Digital mammography. Left breast, CC projection. 34-year-old patient.
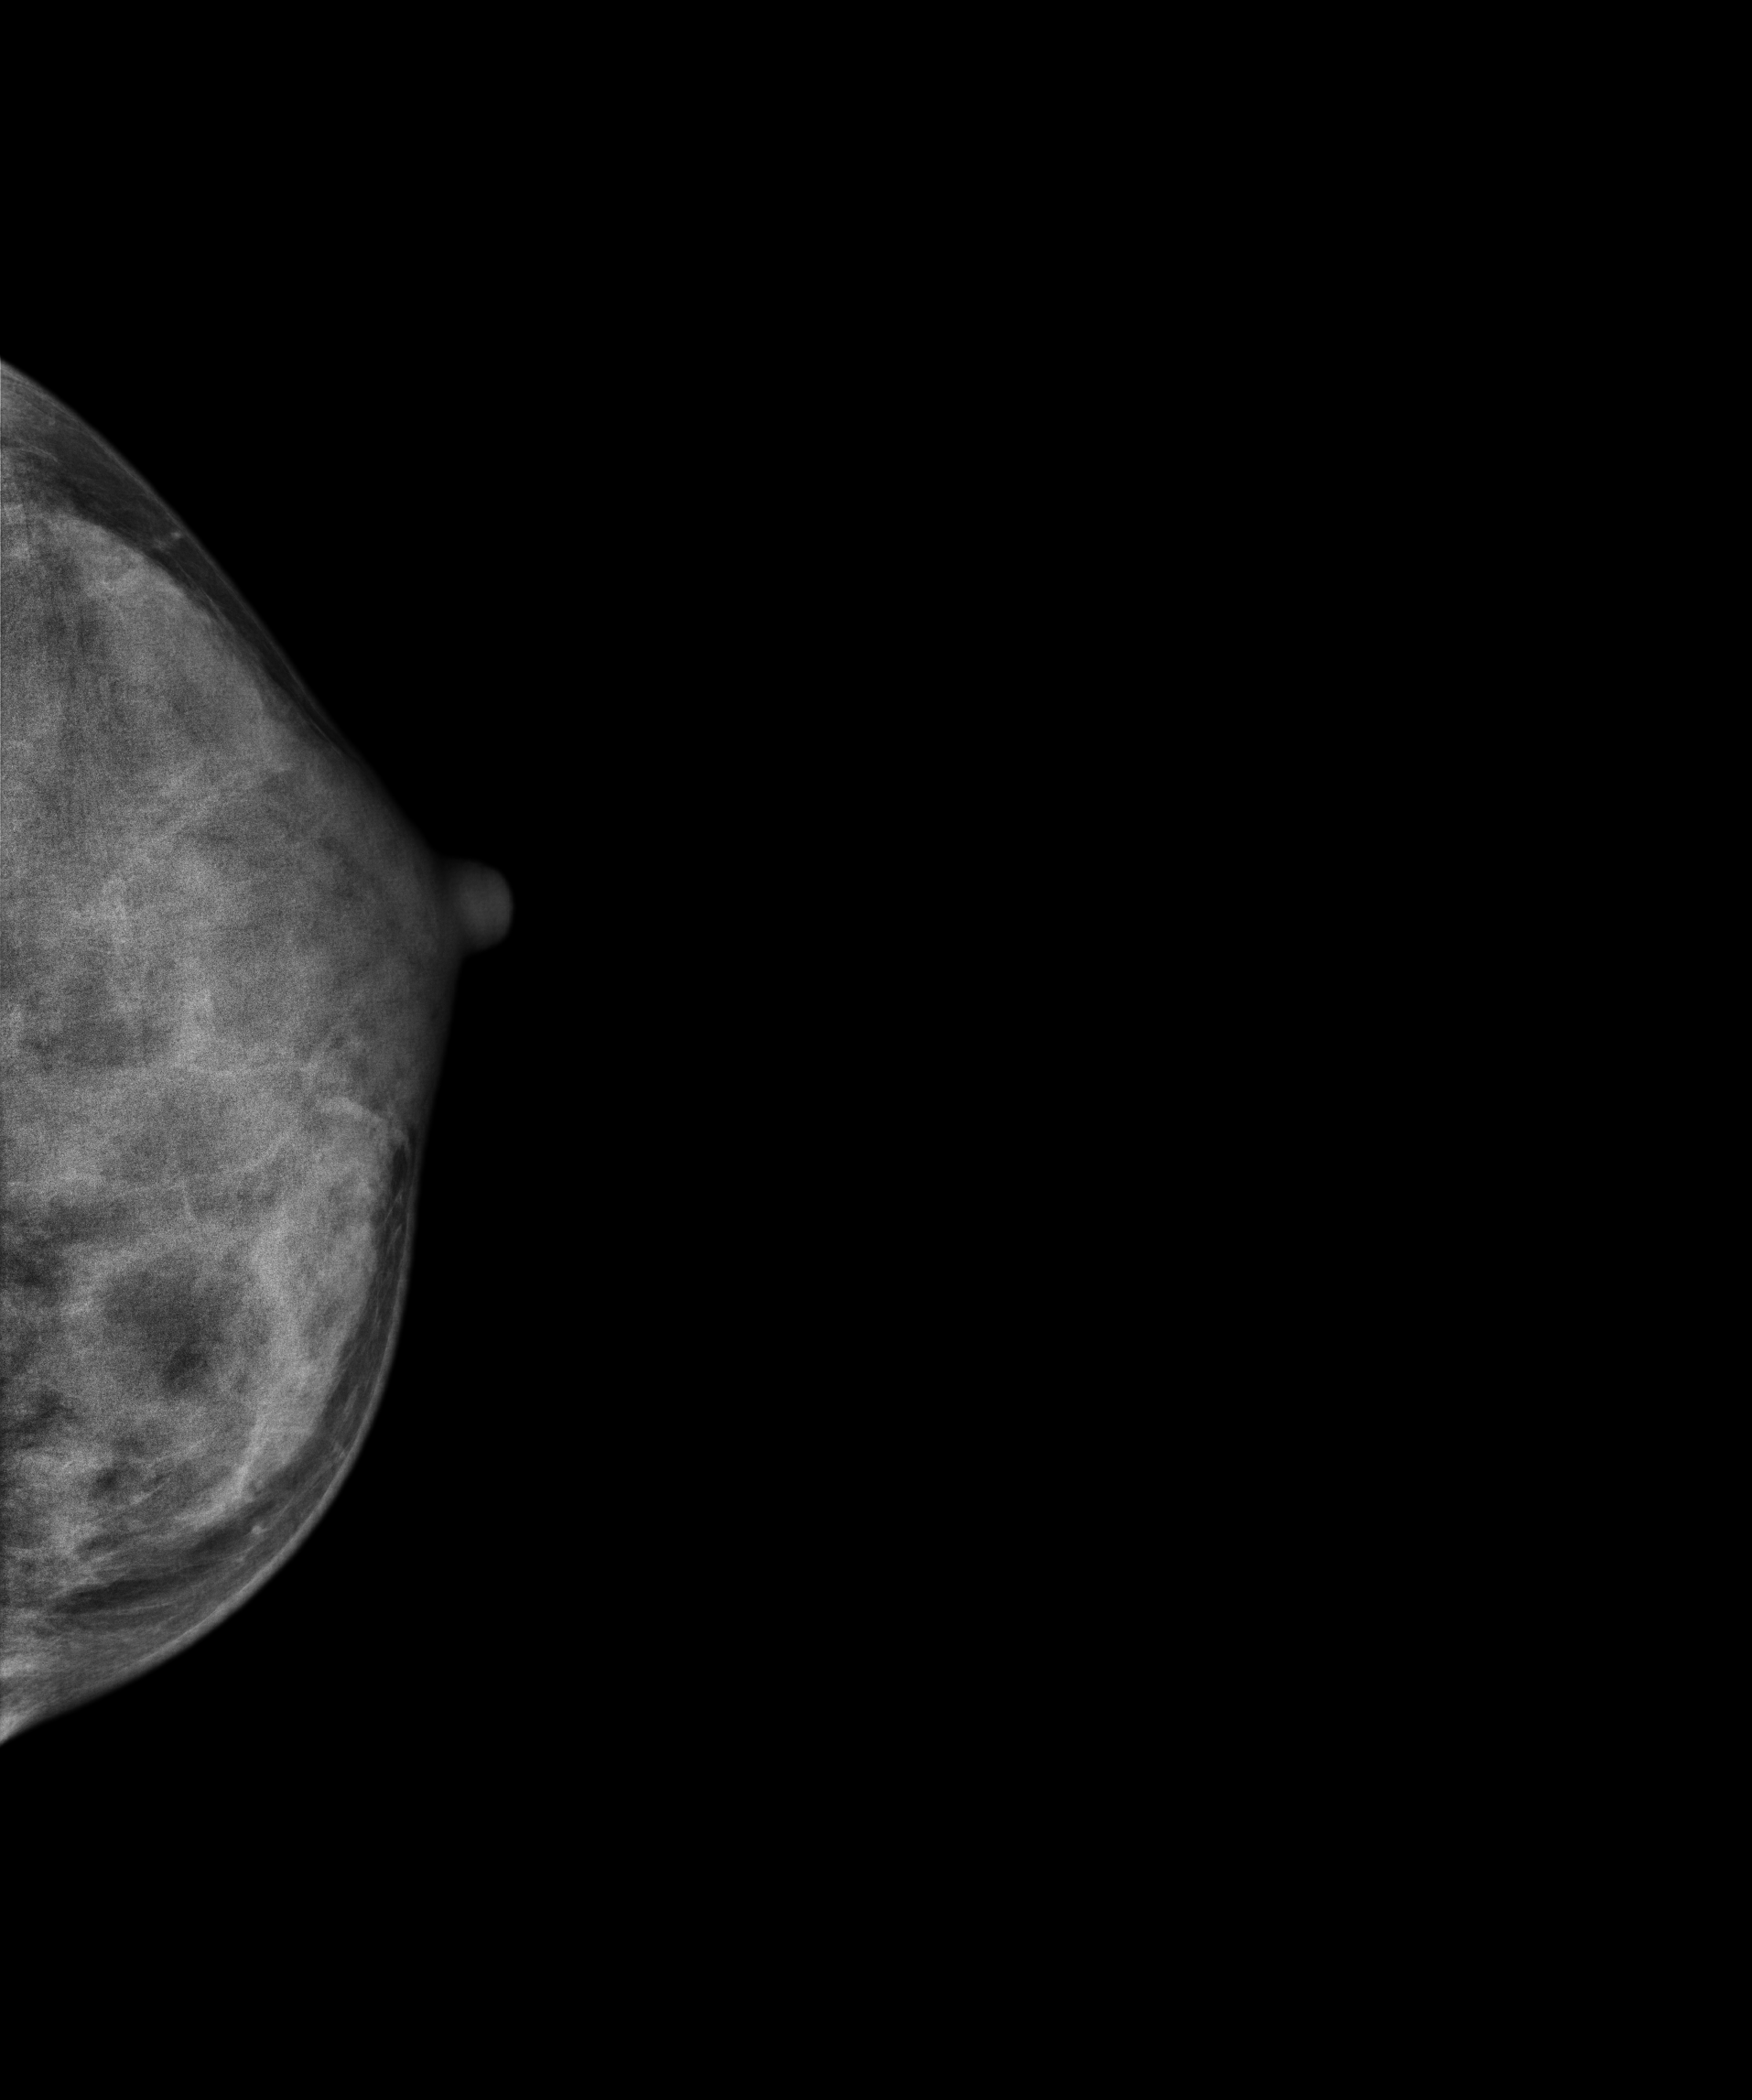
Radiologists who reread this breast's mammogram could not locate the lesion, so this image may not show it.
This breast has a mass, histologically confirmed benign.